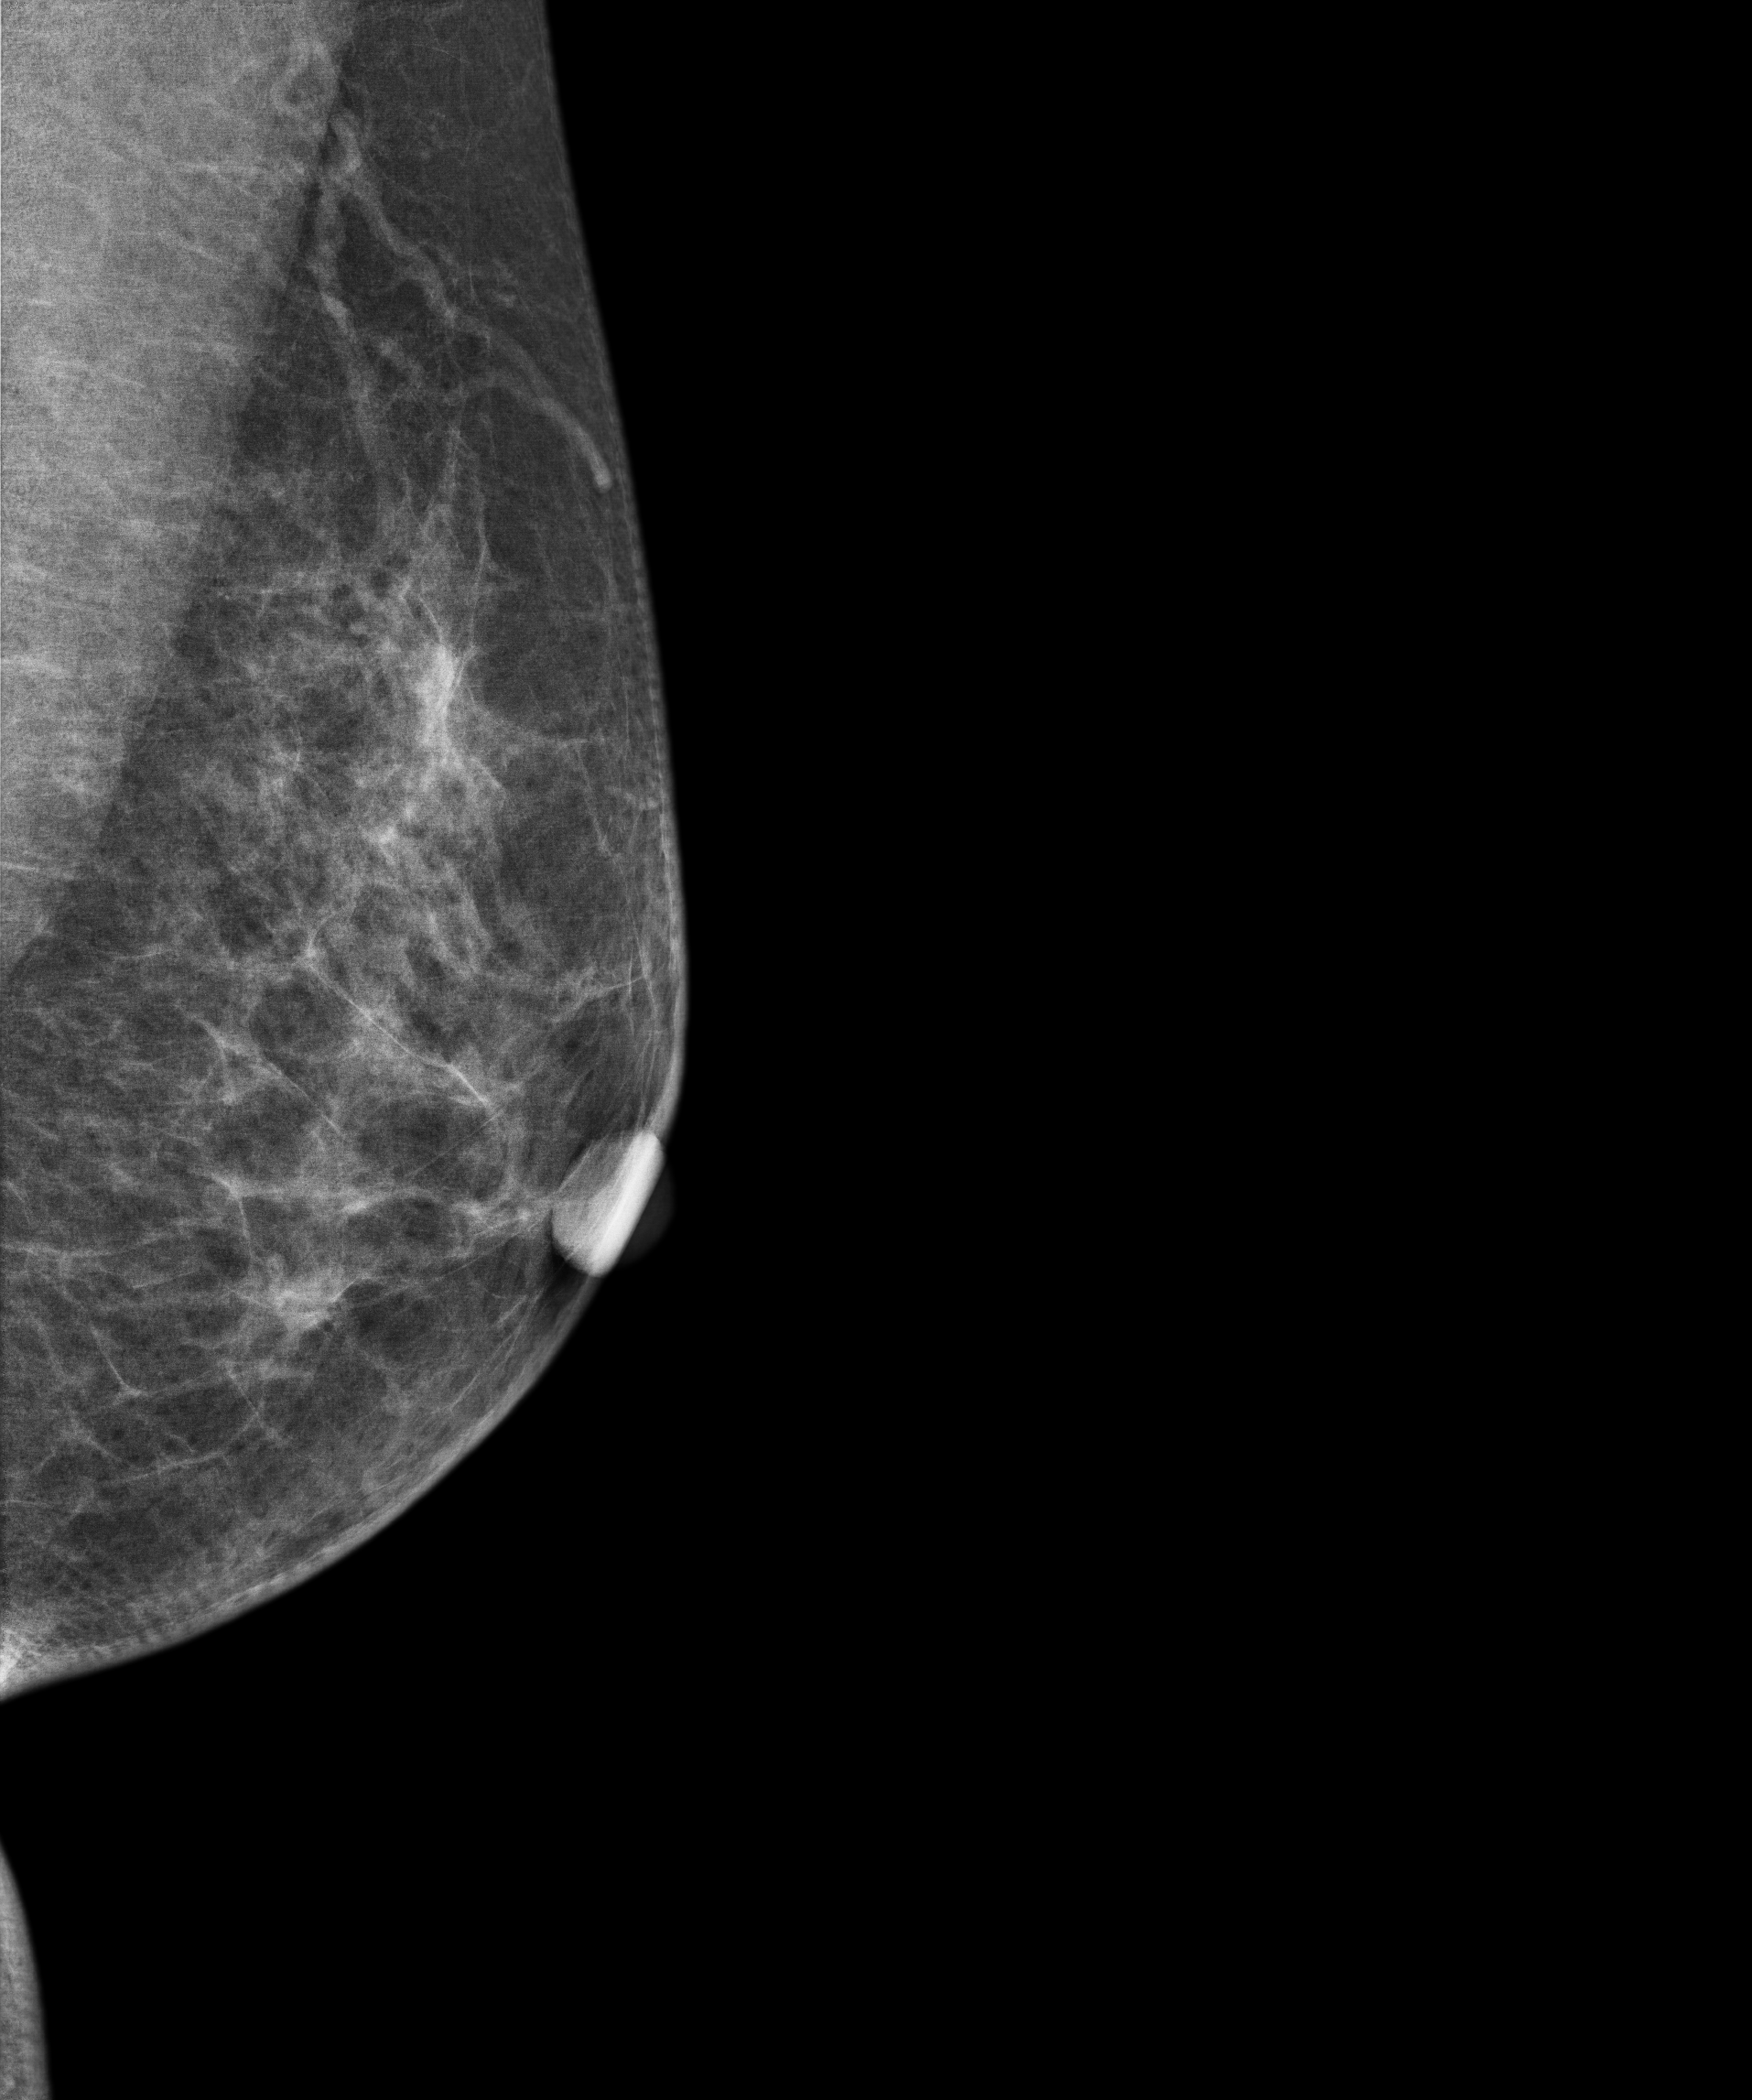
Mammogram, left breast, medio-lateral oblique view. 54 y/o patient.
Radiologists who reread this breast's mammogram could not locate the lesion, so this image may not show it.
This breast has a mass, biopsy-confirmed benign.